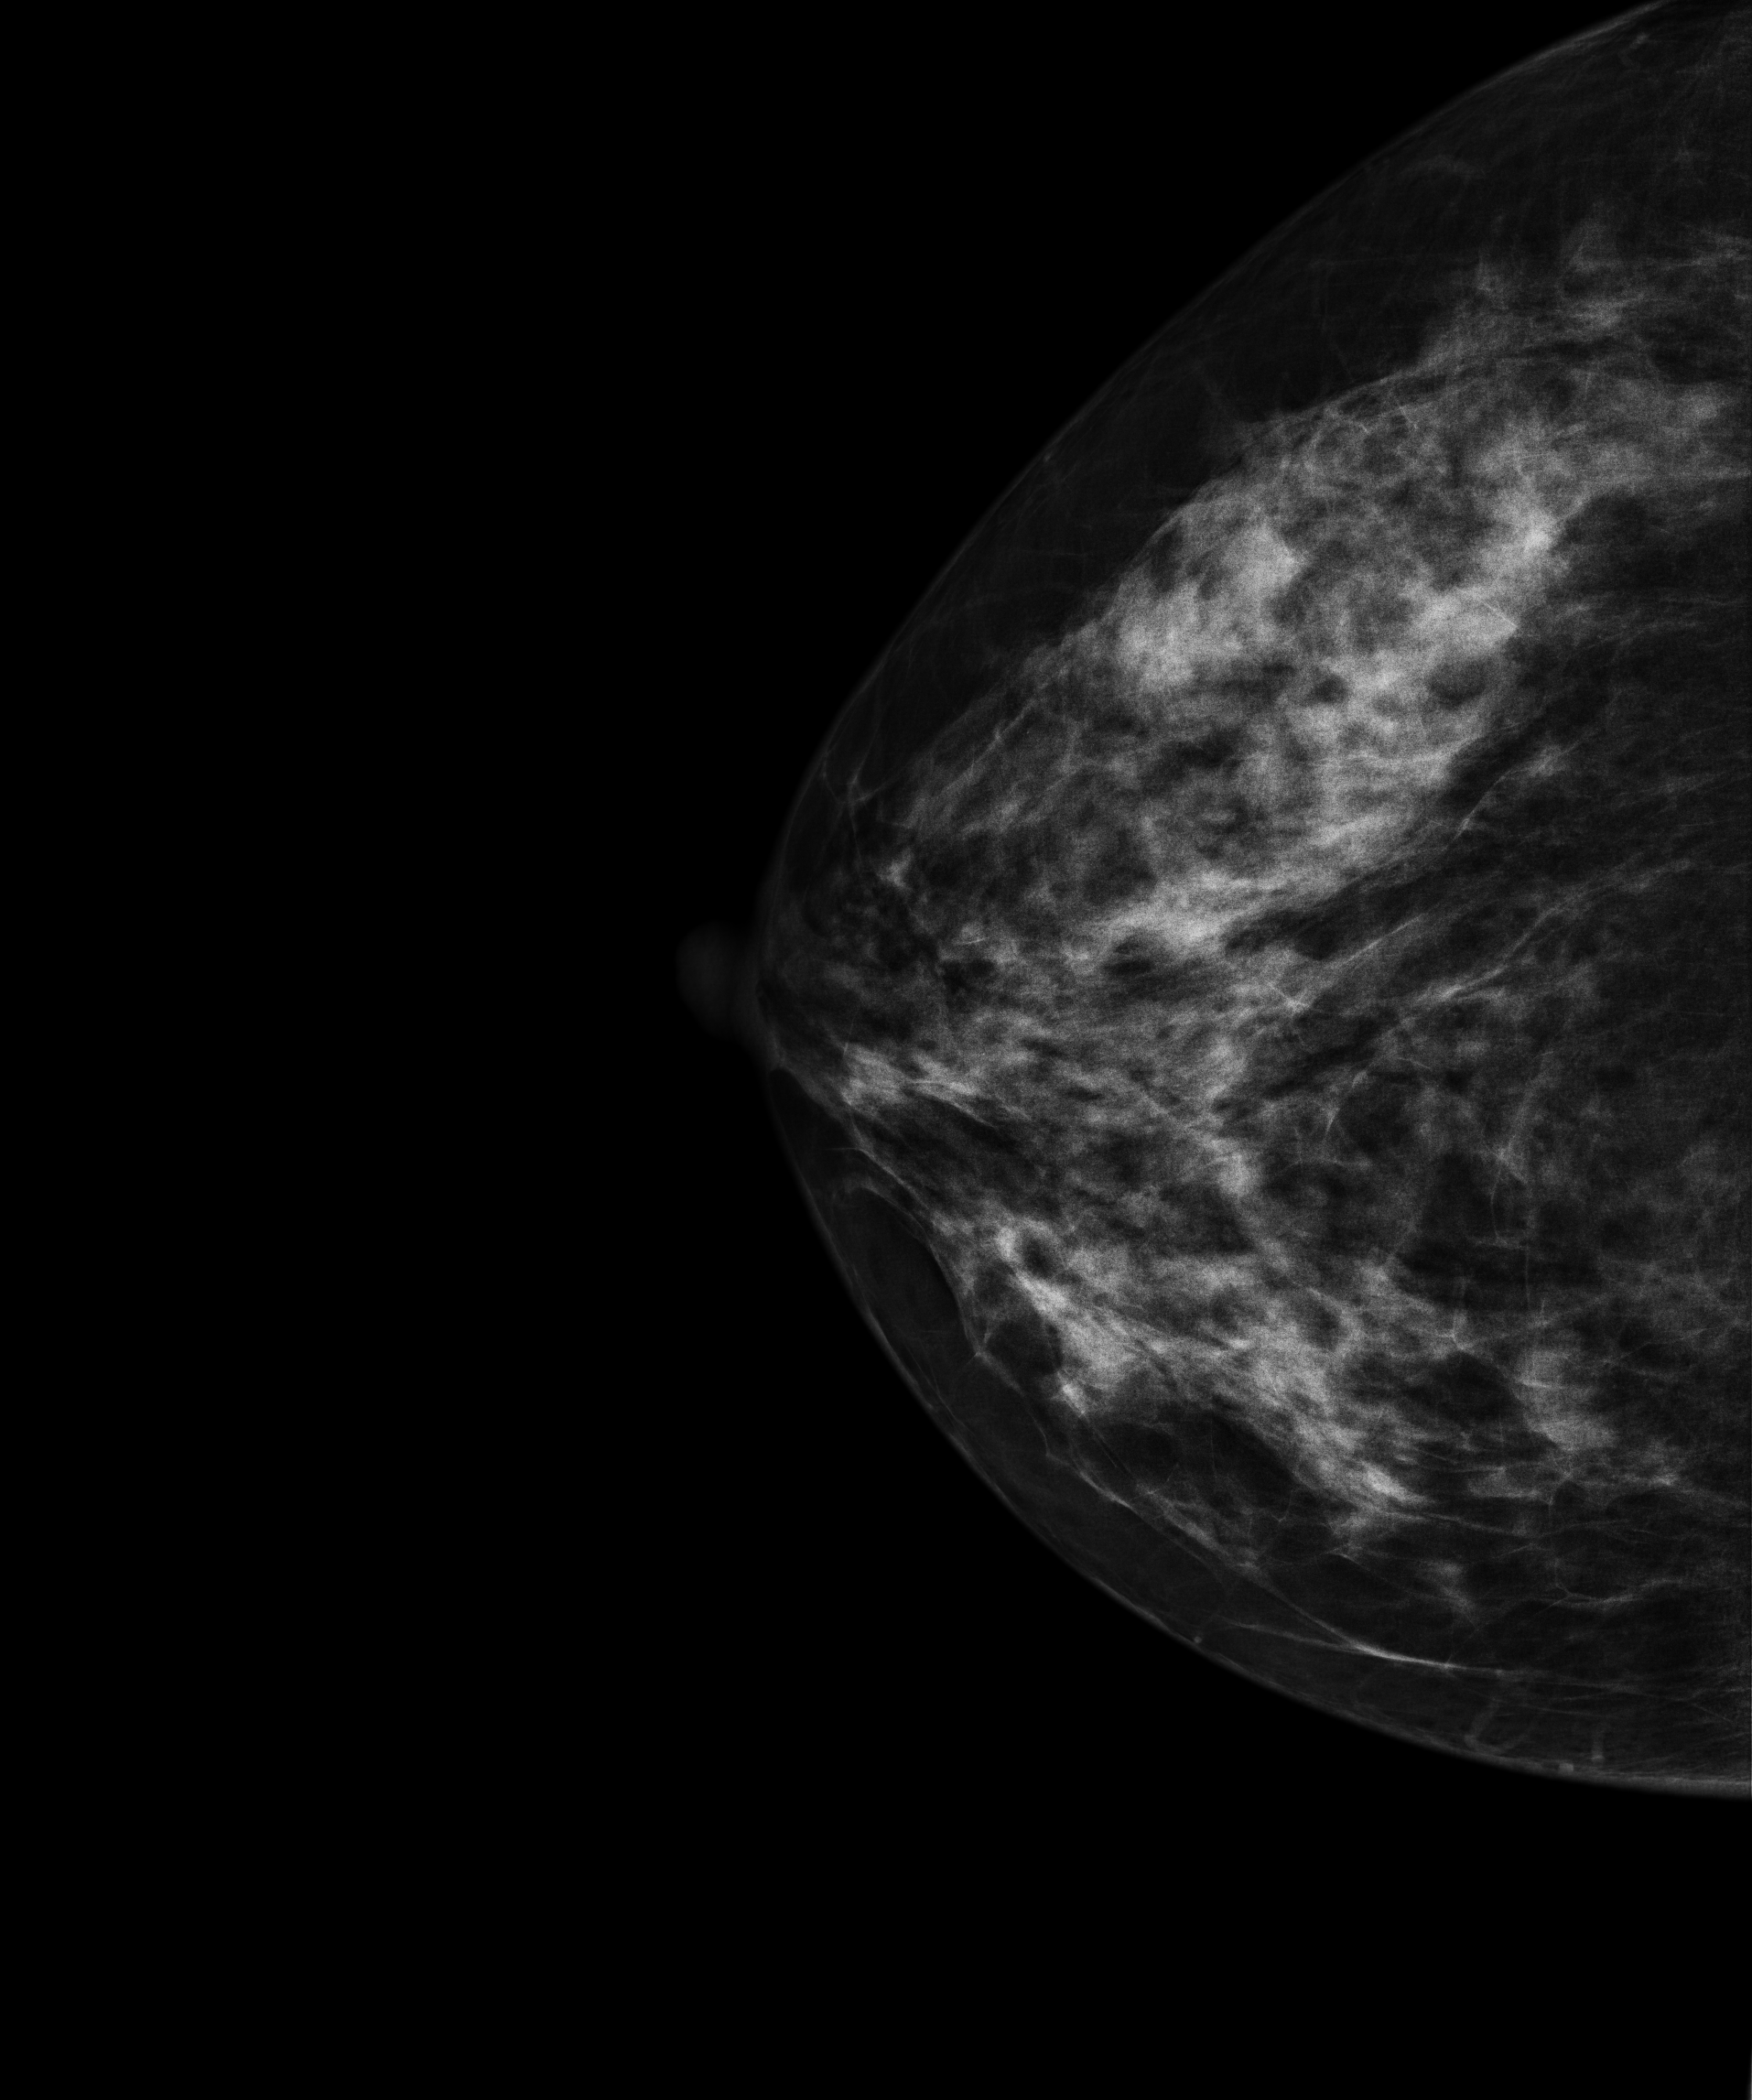
Mammogram, right breast, cranio-caudal view. Patient age 51.
Contralateral breast — no documented abnormality on this side.